Cranio-caudal mammogram of the left breast. 61-year-old patient.
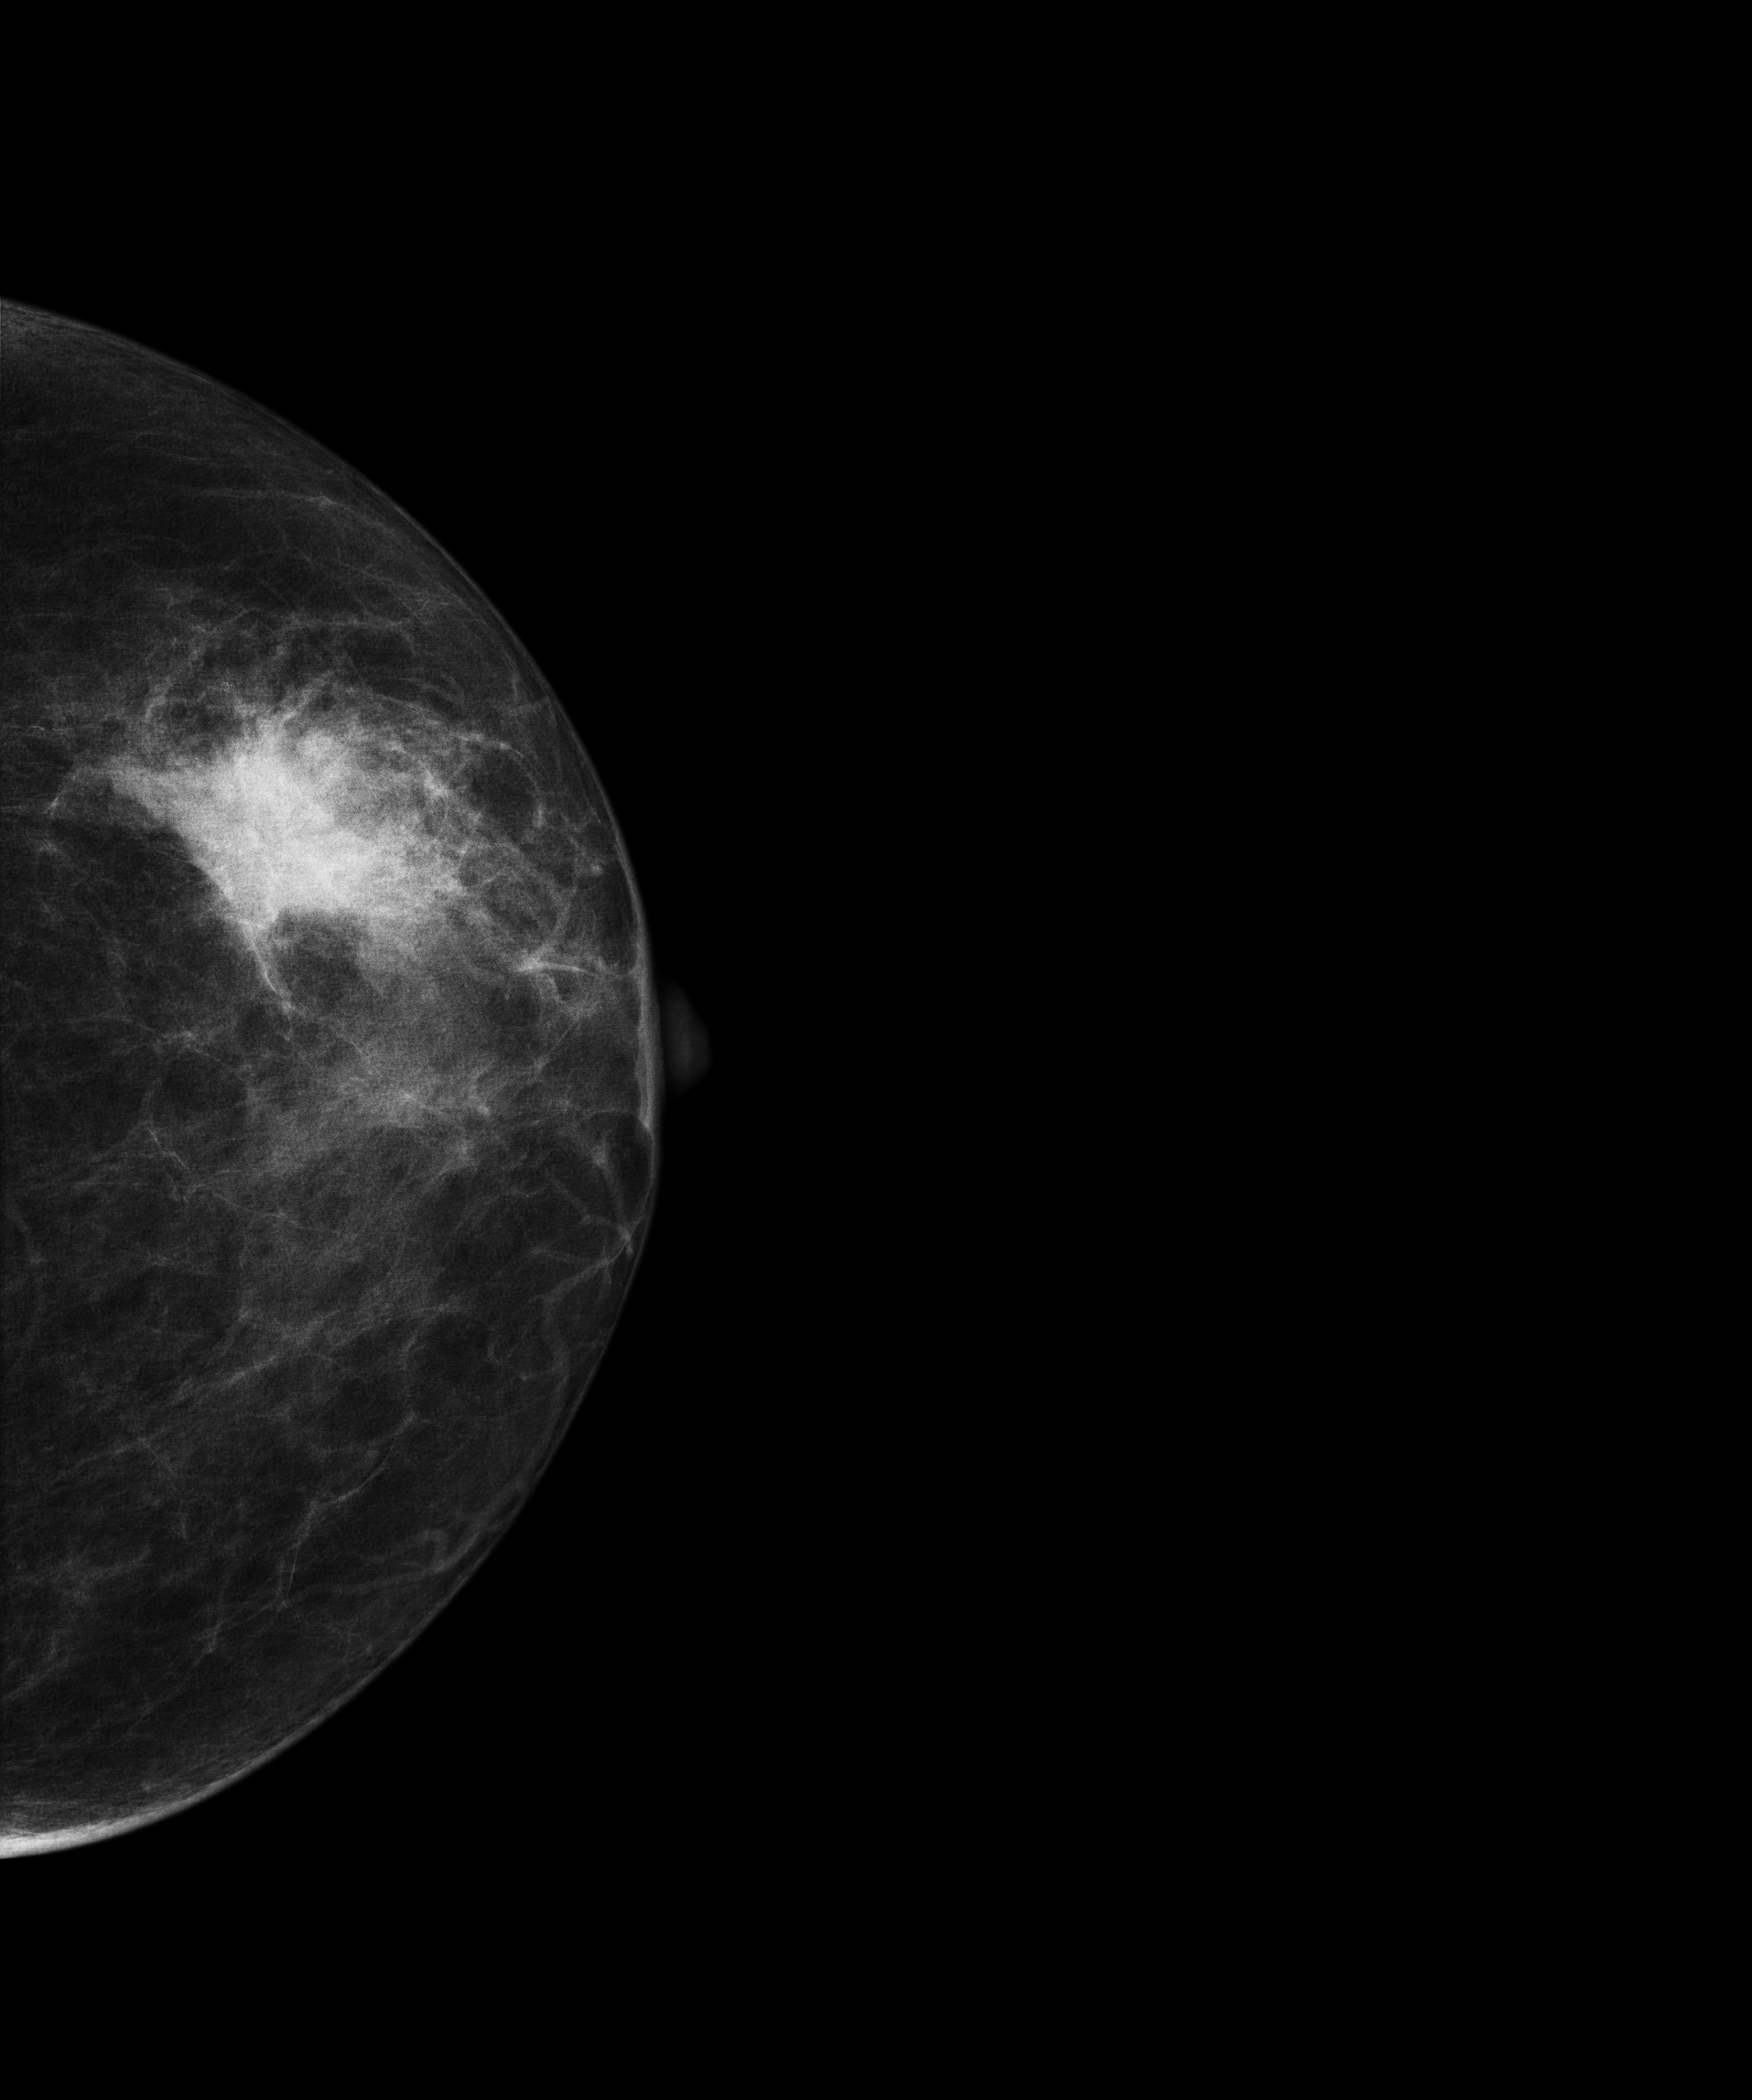
This breast has a mass, biopsy-proven malignant.